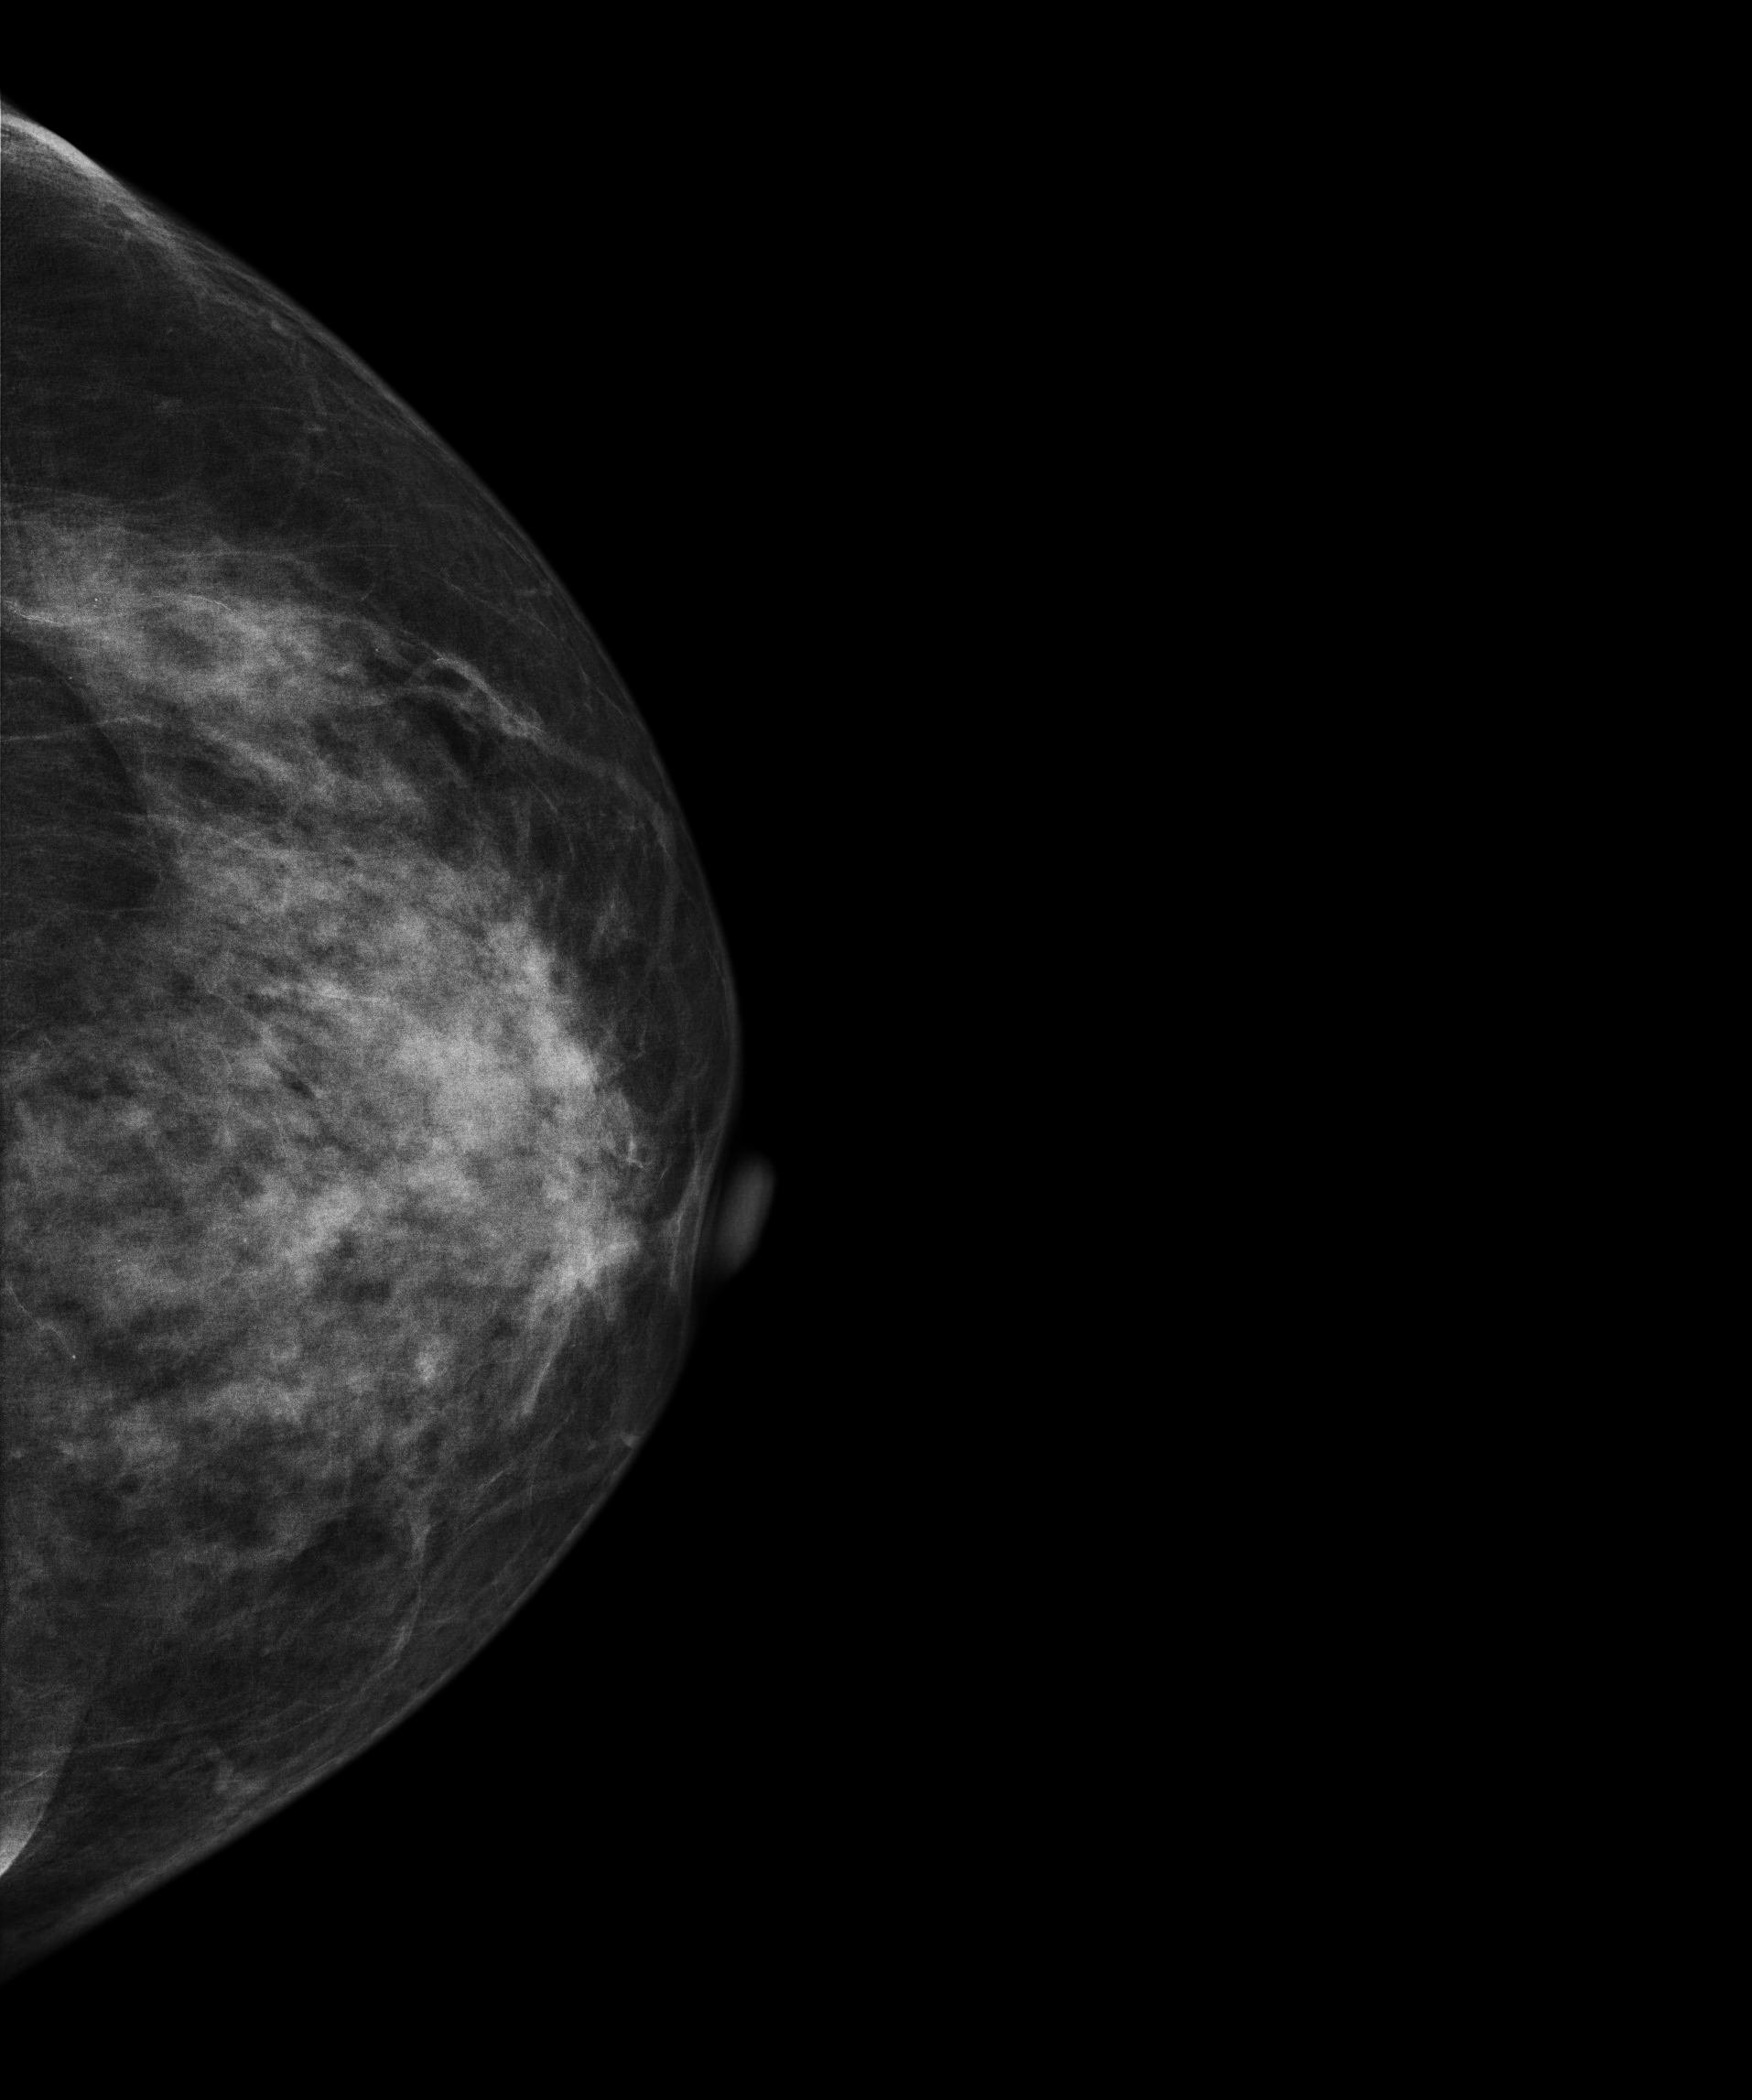
Digital mammography. Left breast, cranio-caudal projection. 60-year-old patient.
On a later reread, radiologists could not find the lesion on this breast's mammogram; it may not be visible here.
This breast has calcifications, biopsy-confirmed benign.